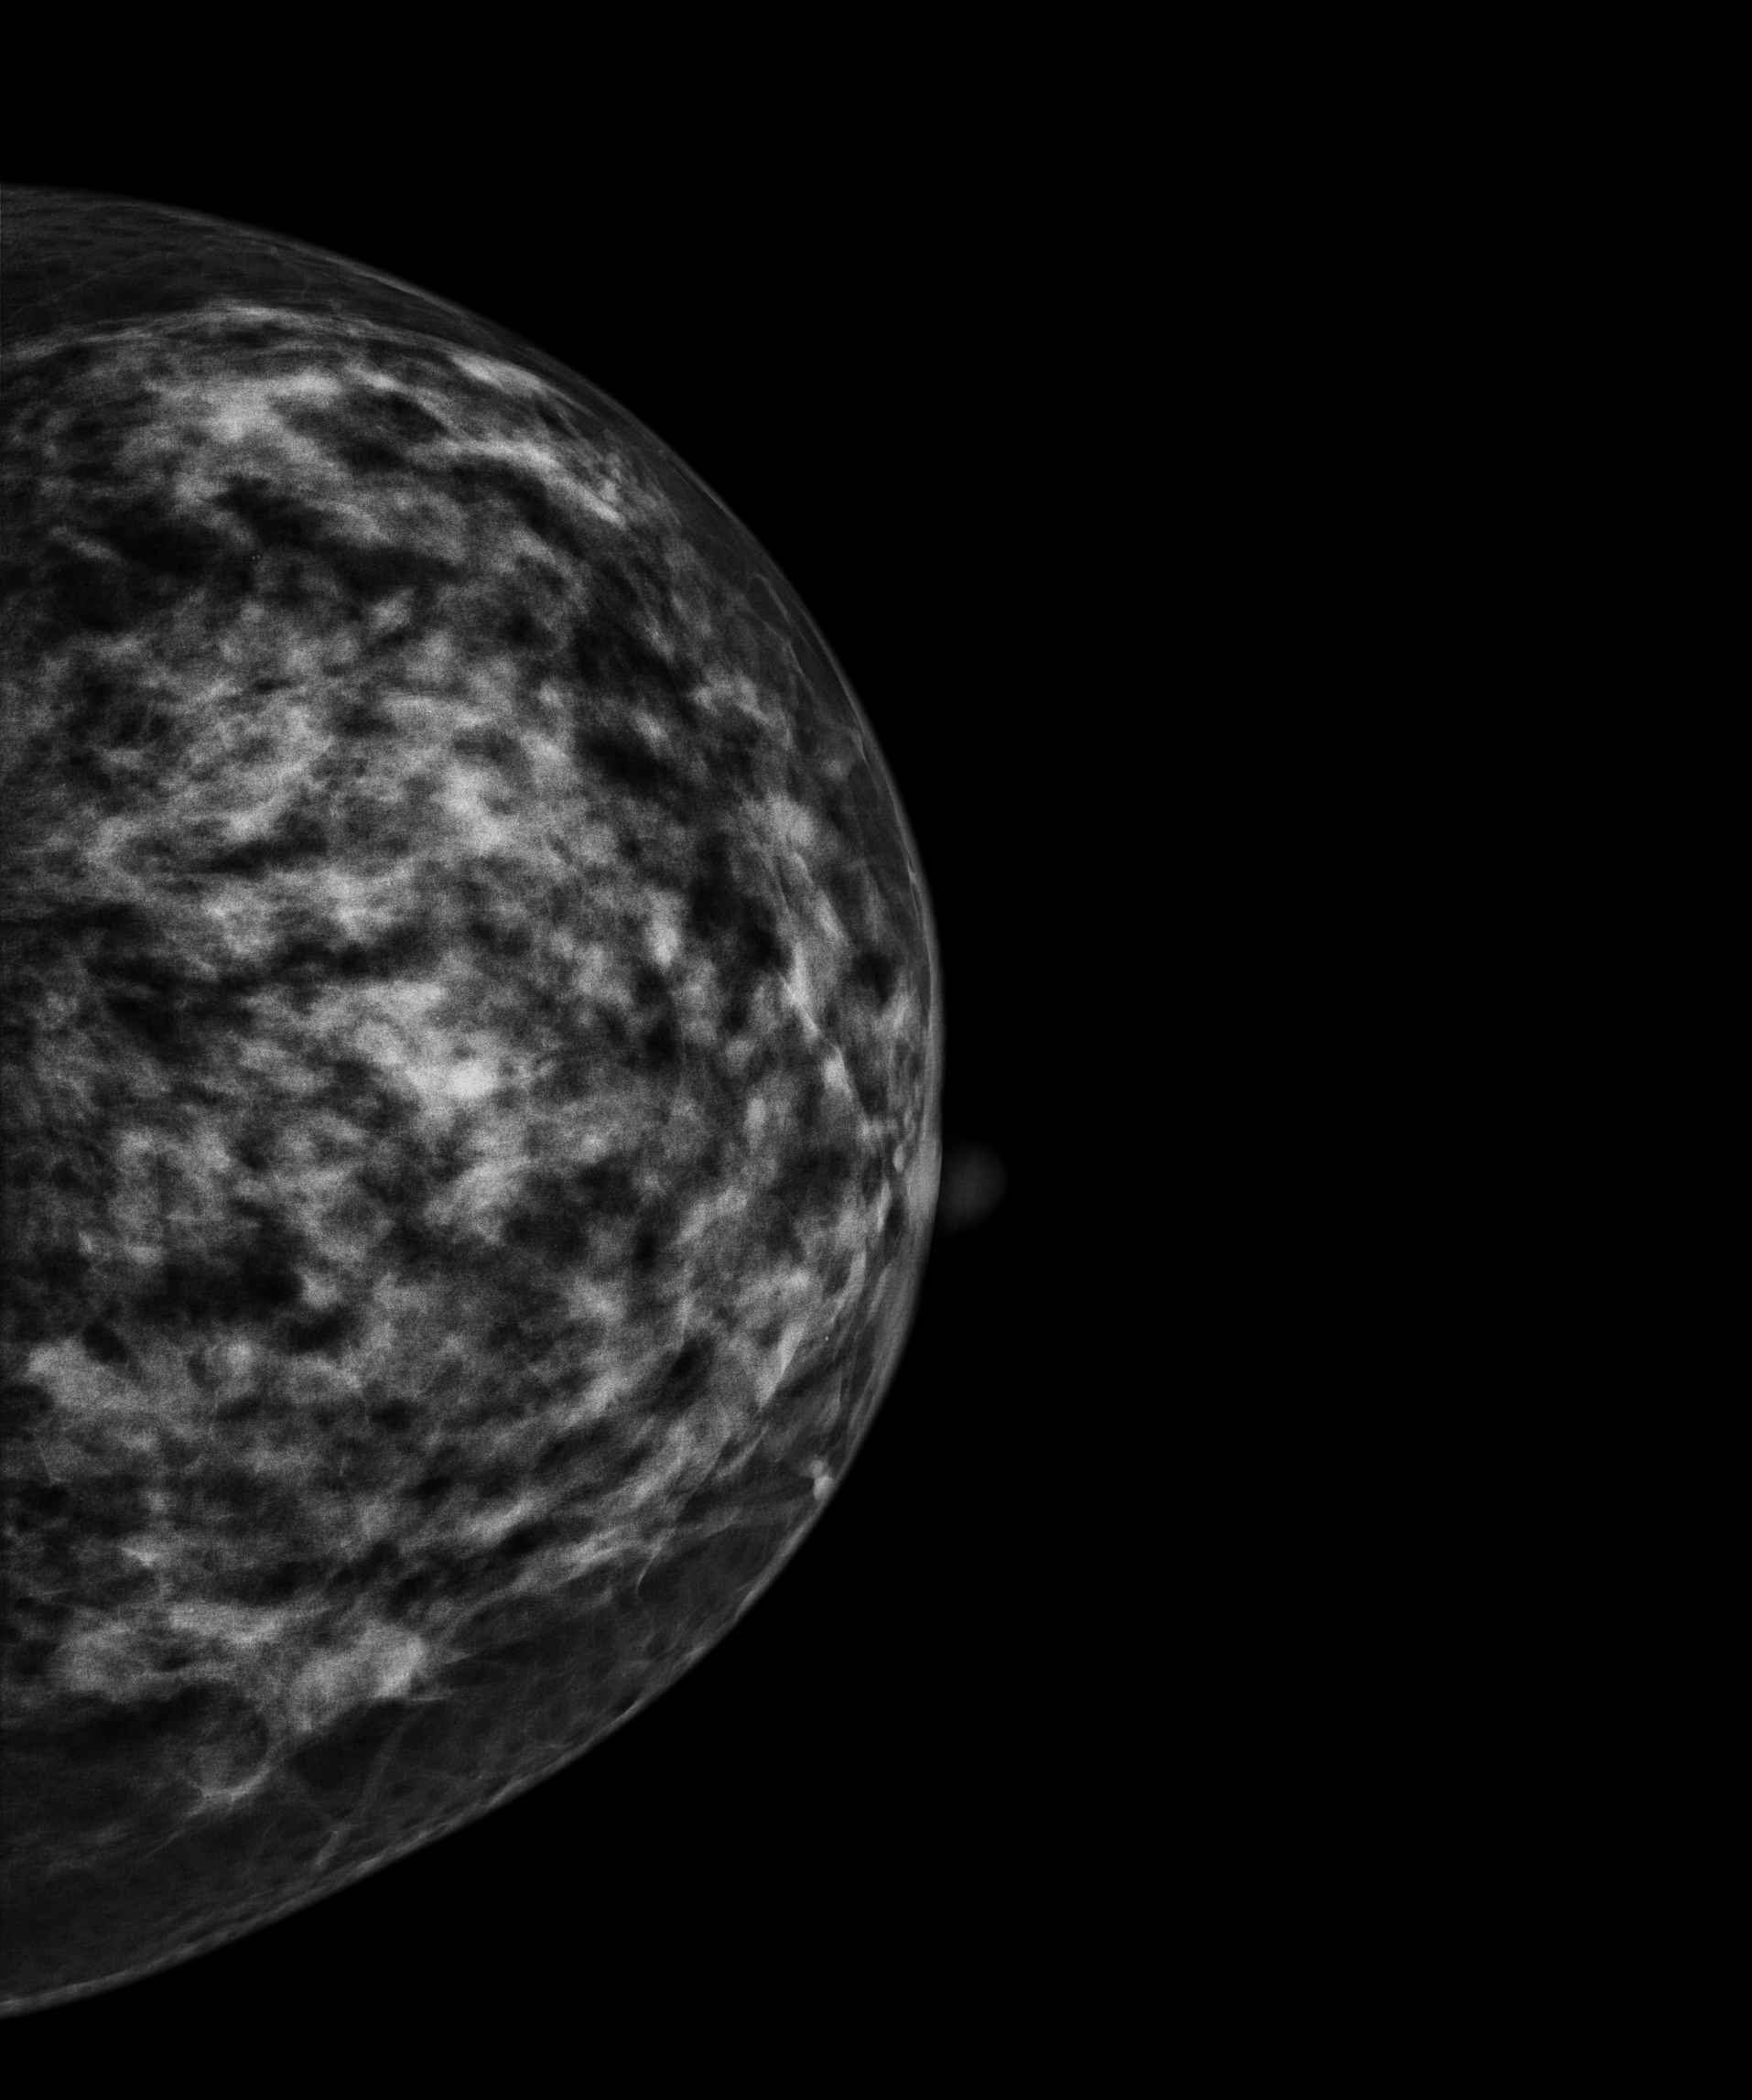
Mammogram, left breast, cranio-caudal view. 49 y/o patient.
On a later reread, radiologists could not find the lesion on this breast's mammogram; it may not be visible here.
This breast has calcifications, histologically confirmed benign.